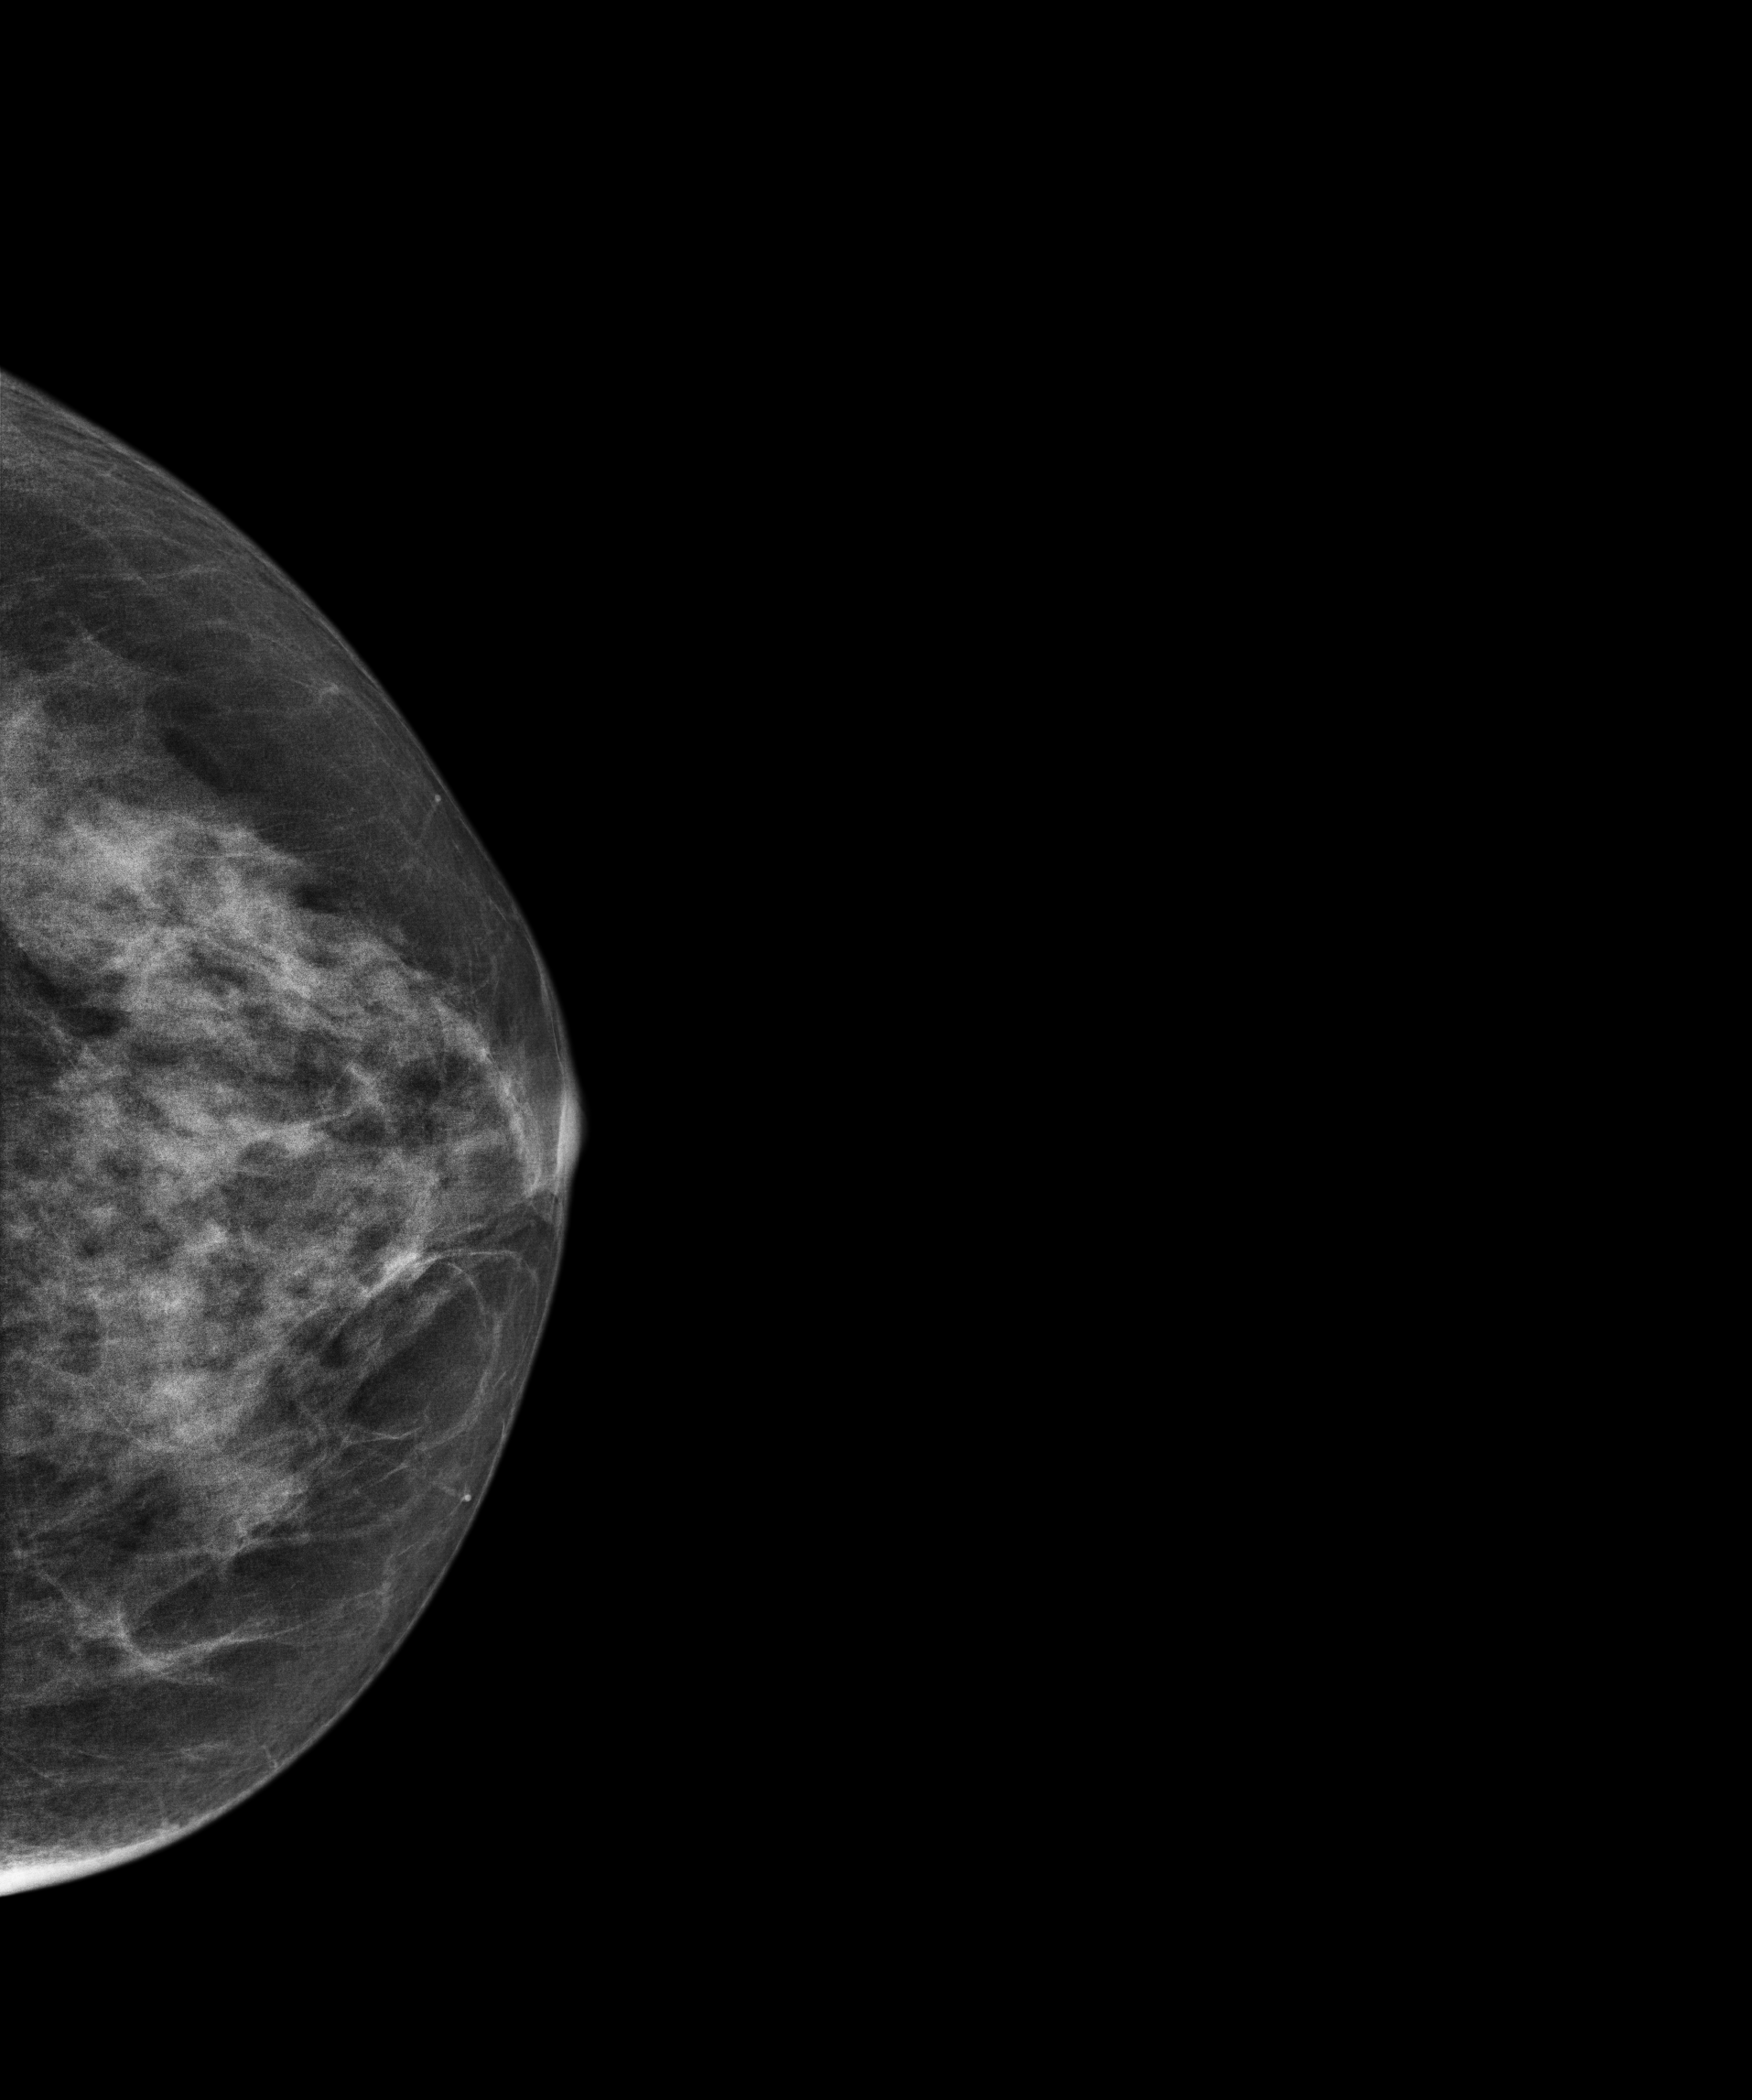
Mammogram — left cranio-caudal. 68-year-old patient.
Contralateral breast — no documented abnormality on this side.